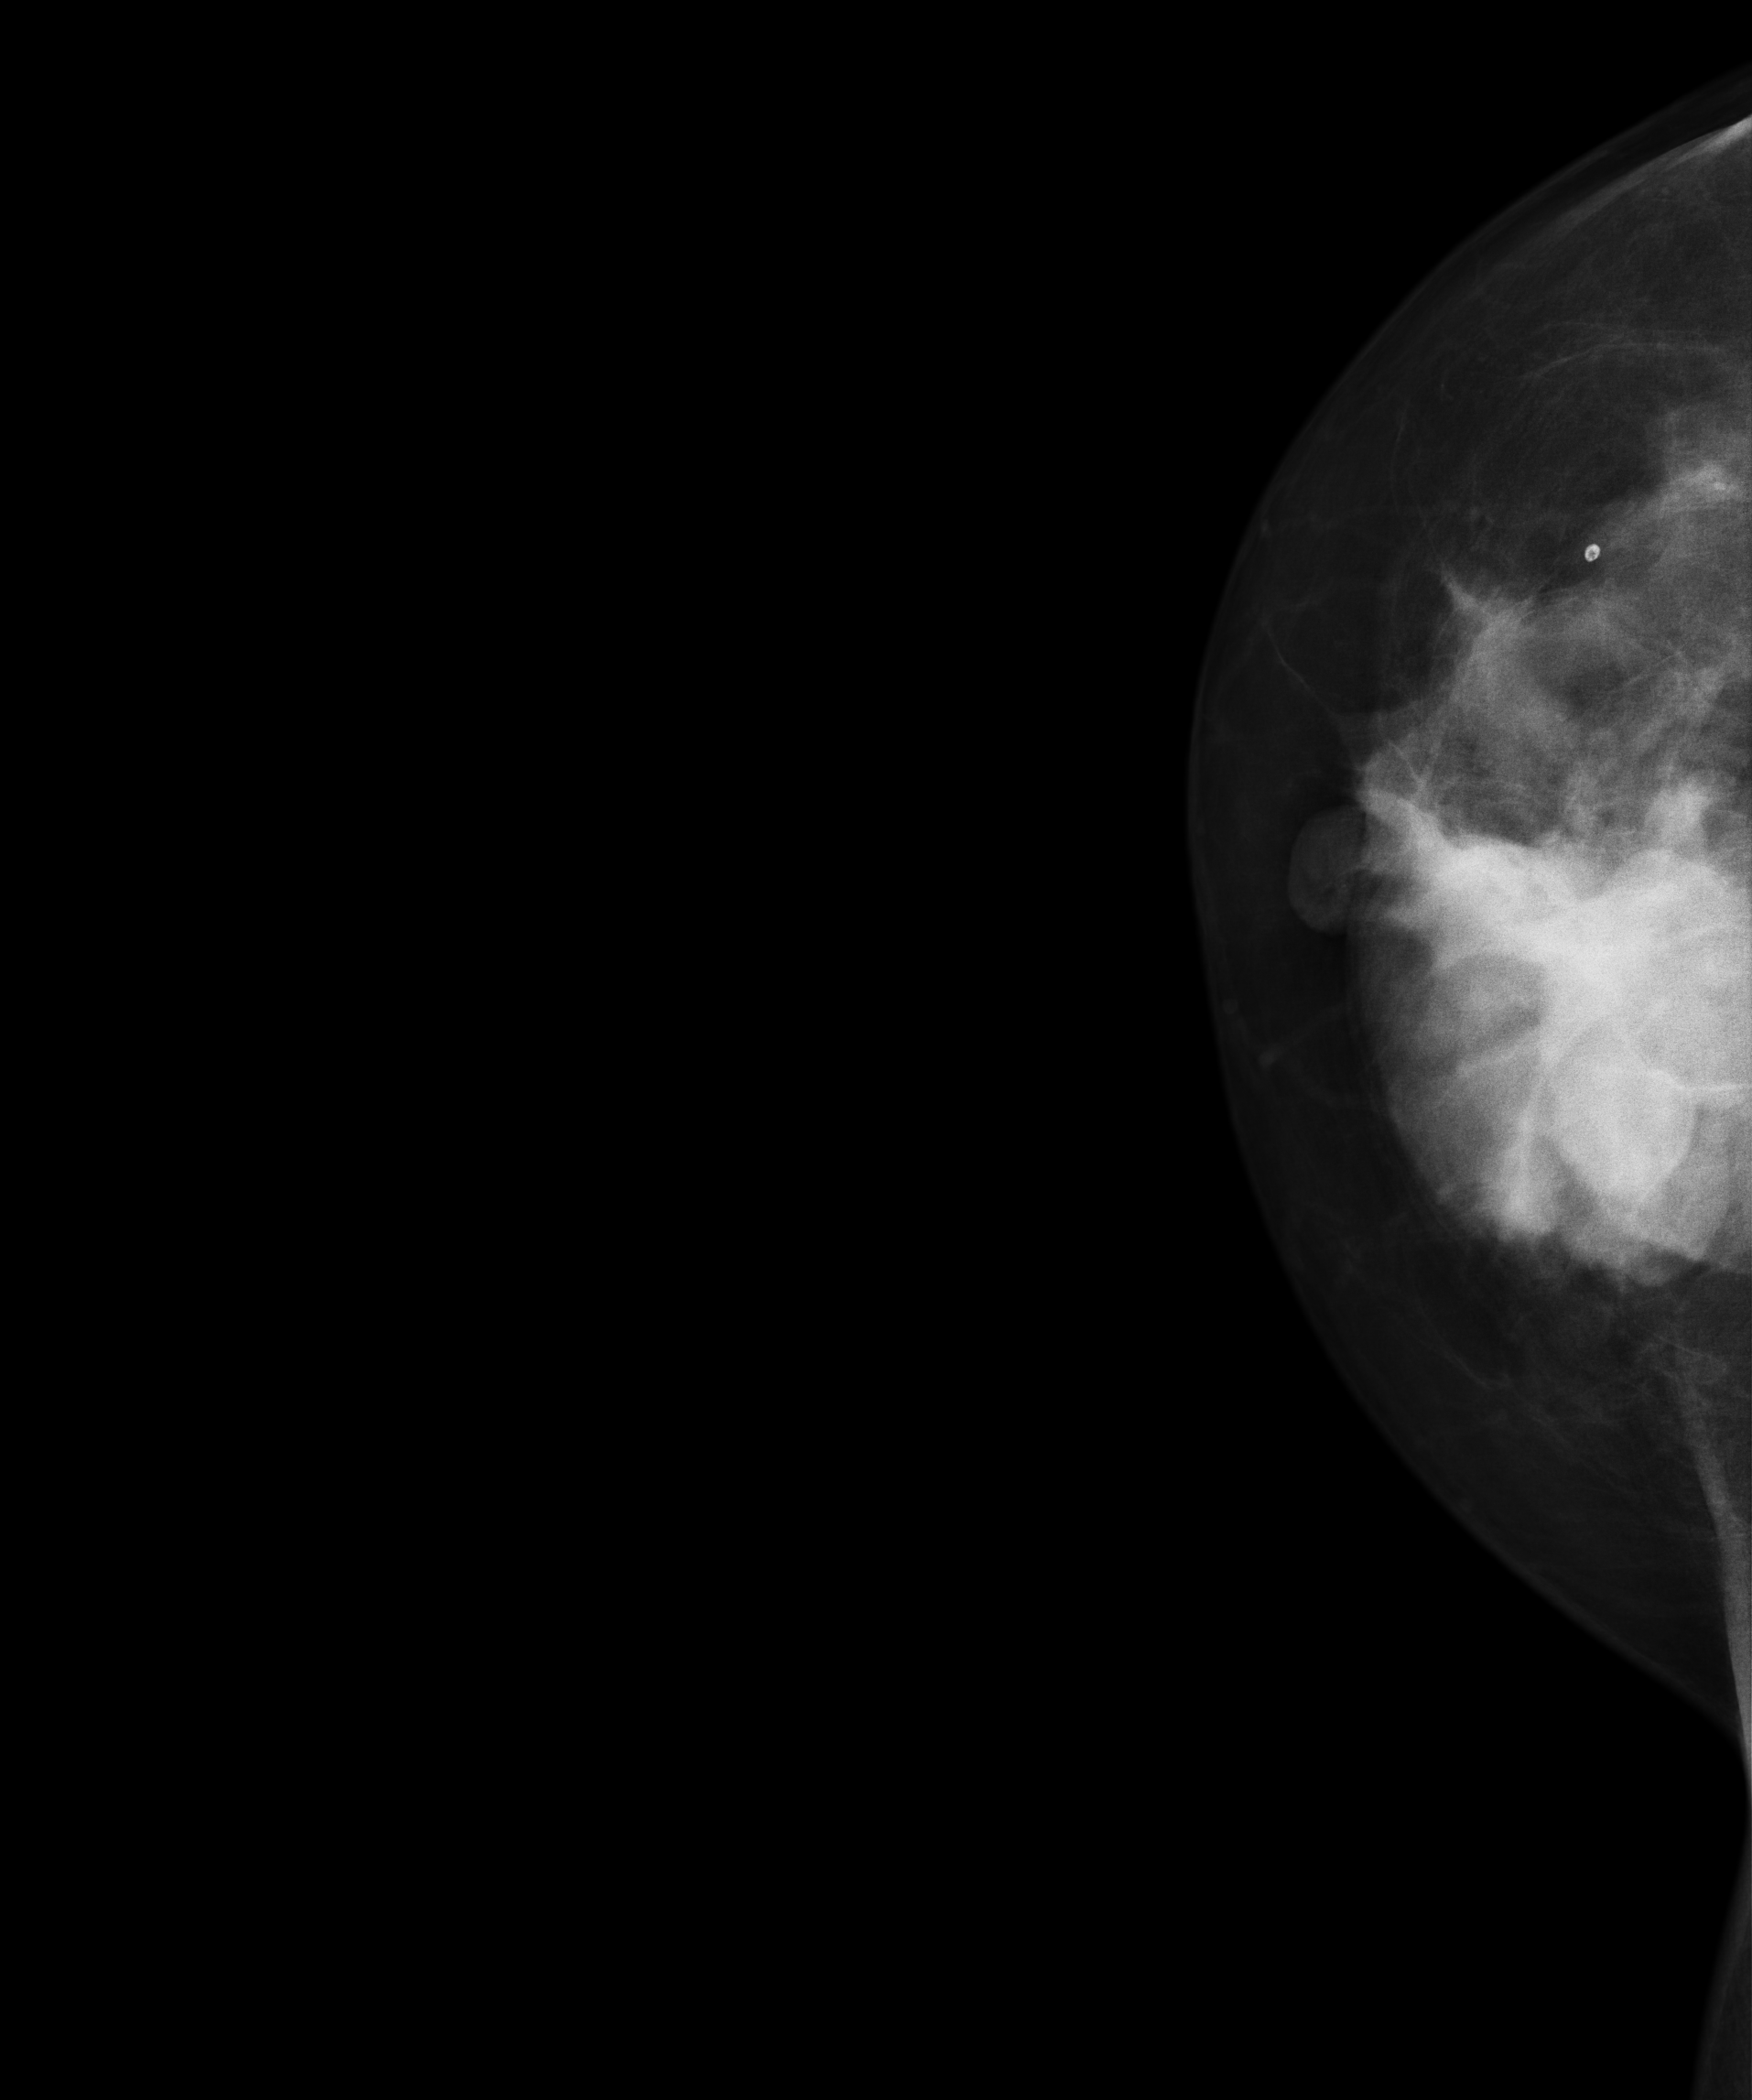
Mammogram, right breast, CC view. 59-year-old patient.
This breast has a mass, biopsy-confirmed malignant.